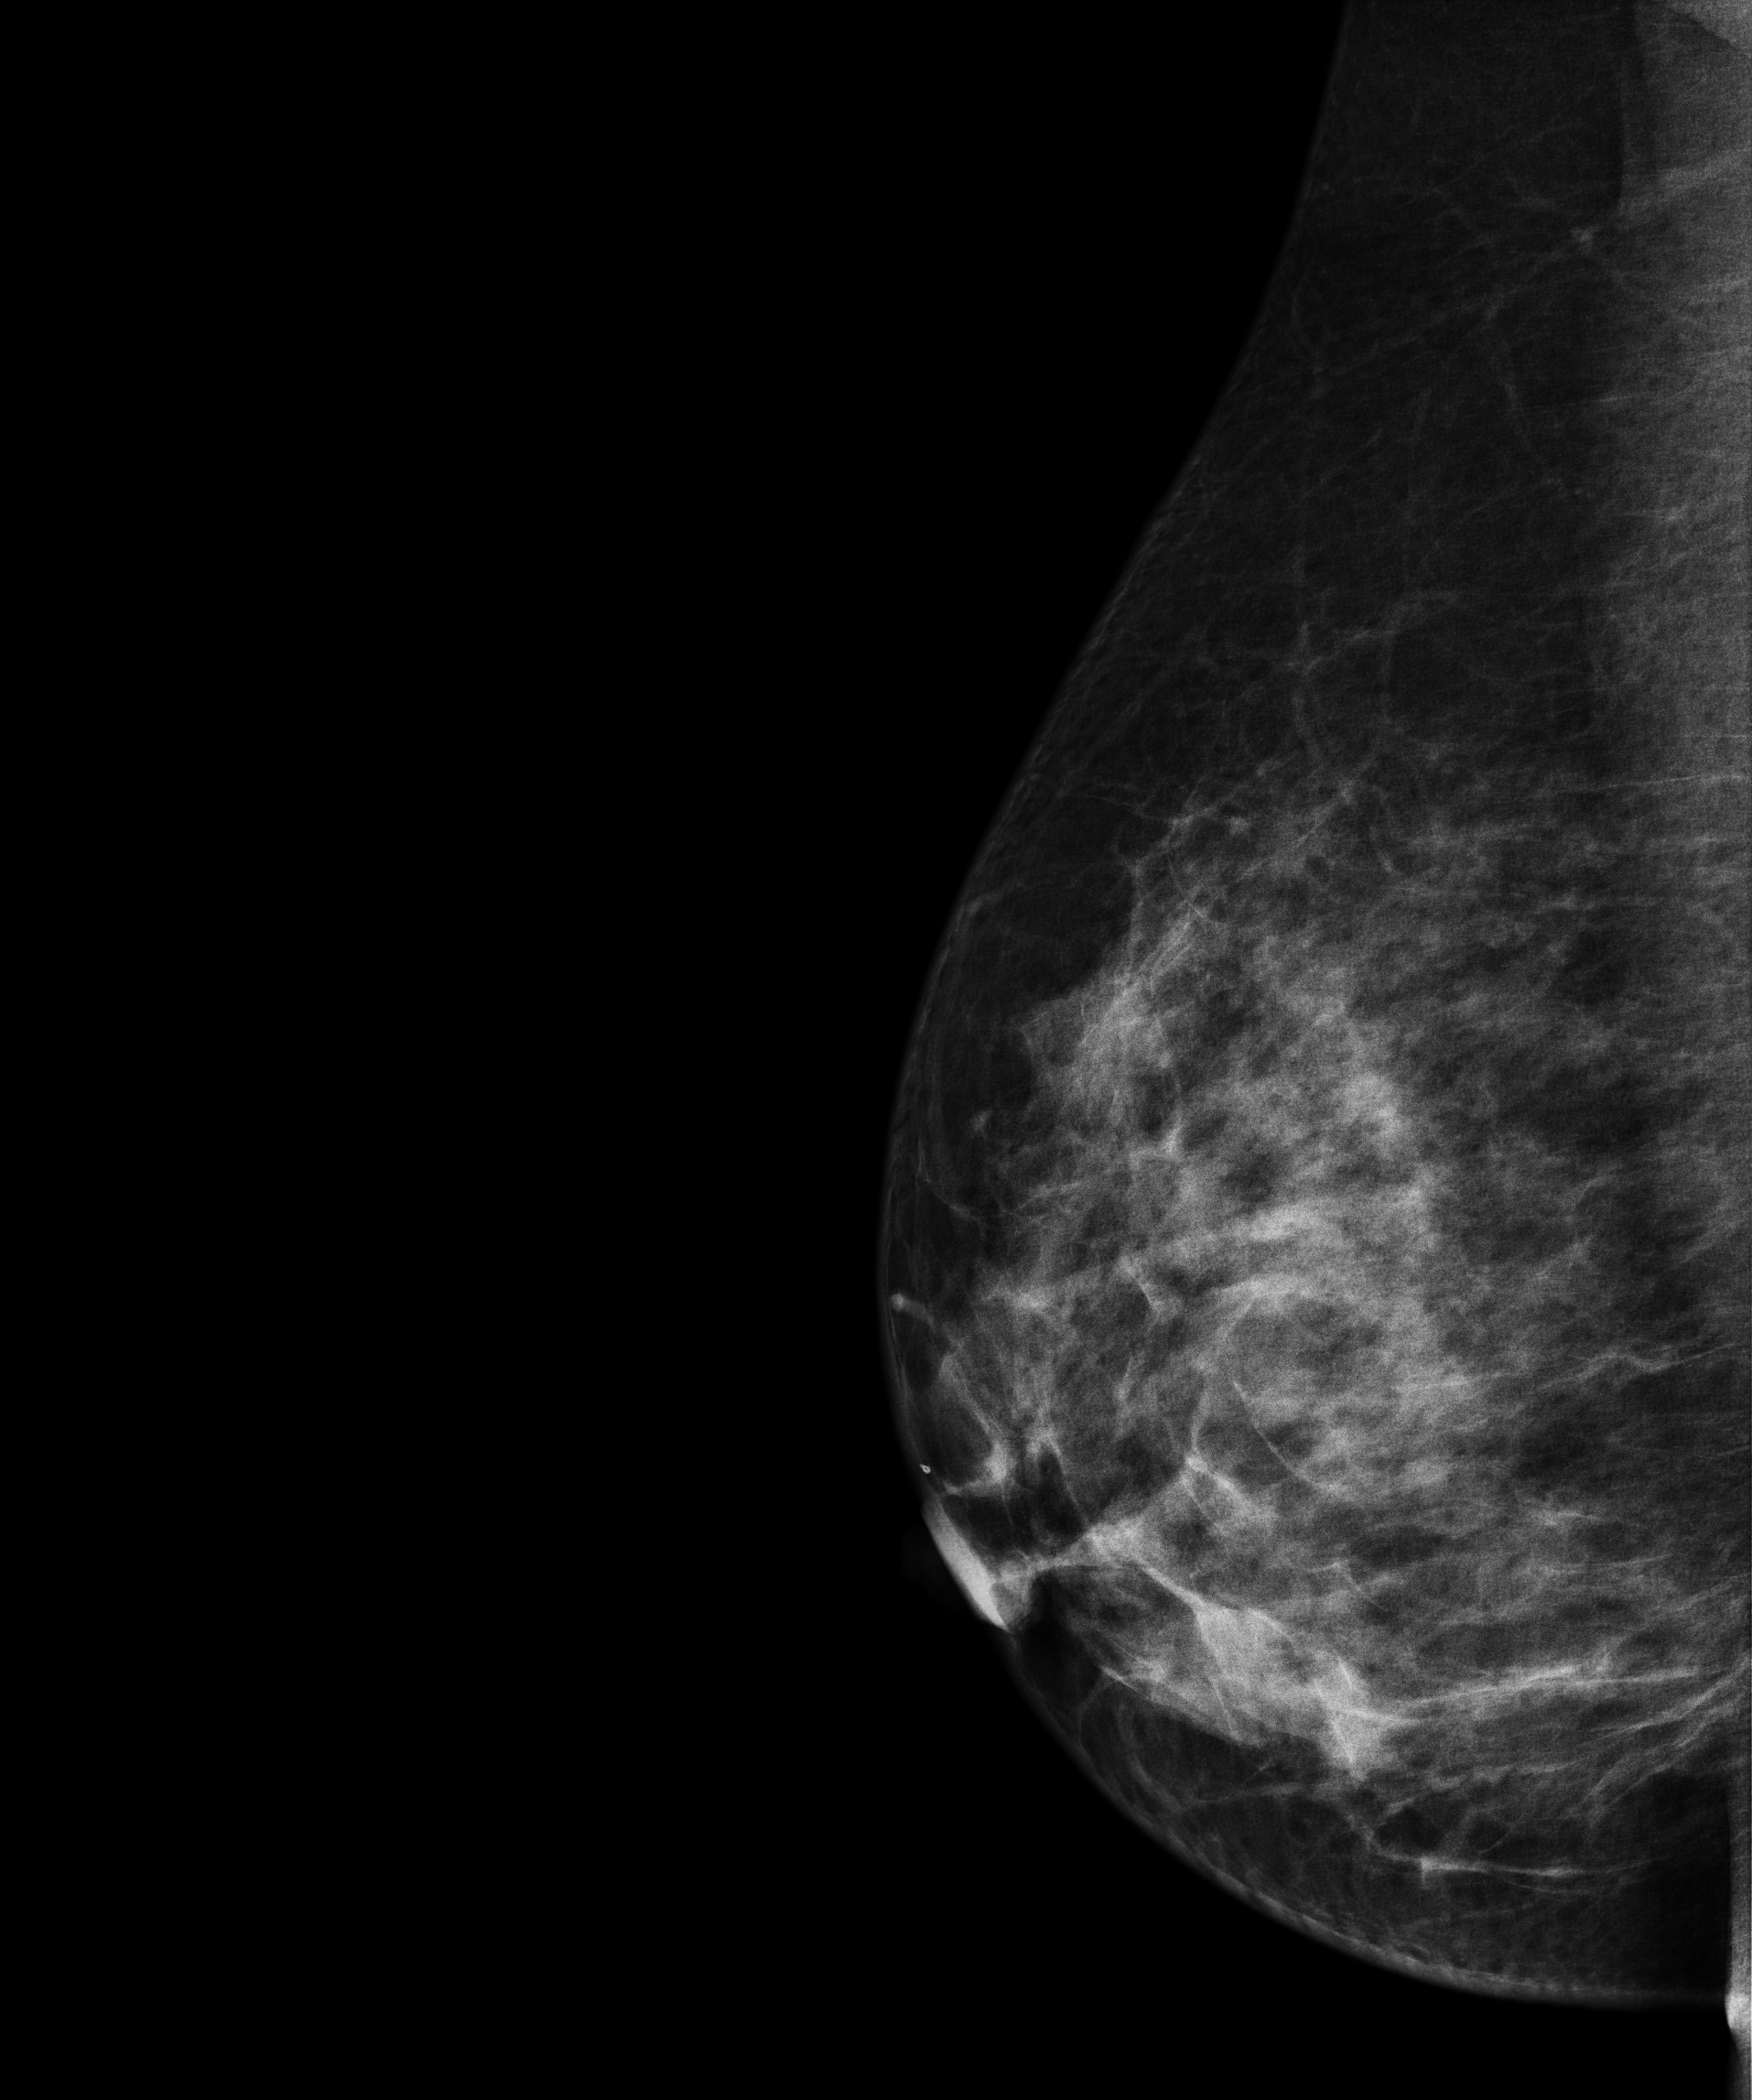
MLO mammogram of the right breast. 37 y/o patient.
Contralateral breast — no documented abnormality on this side.